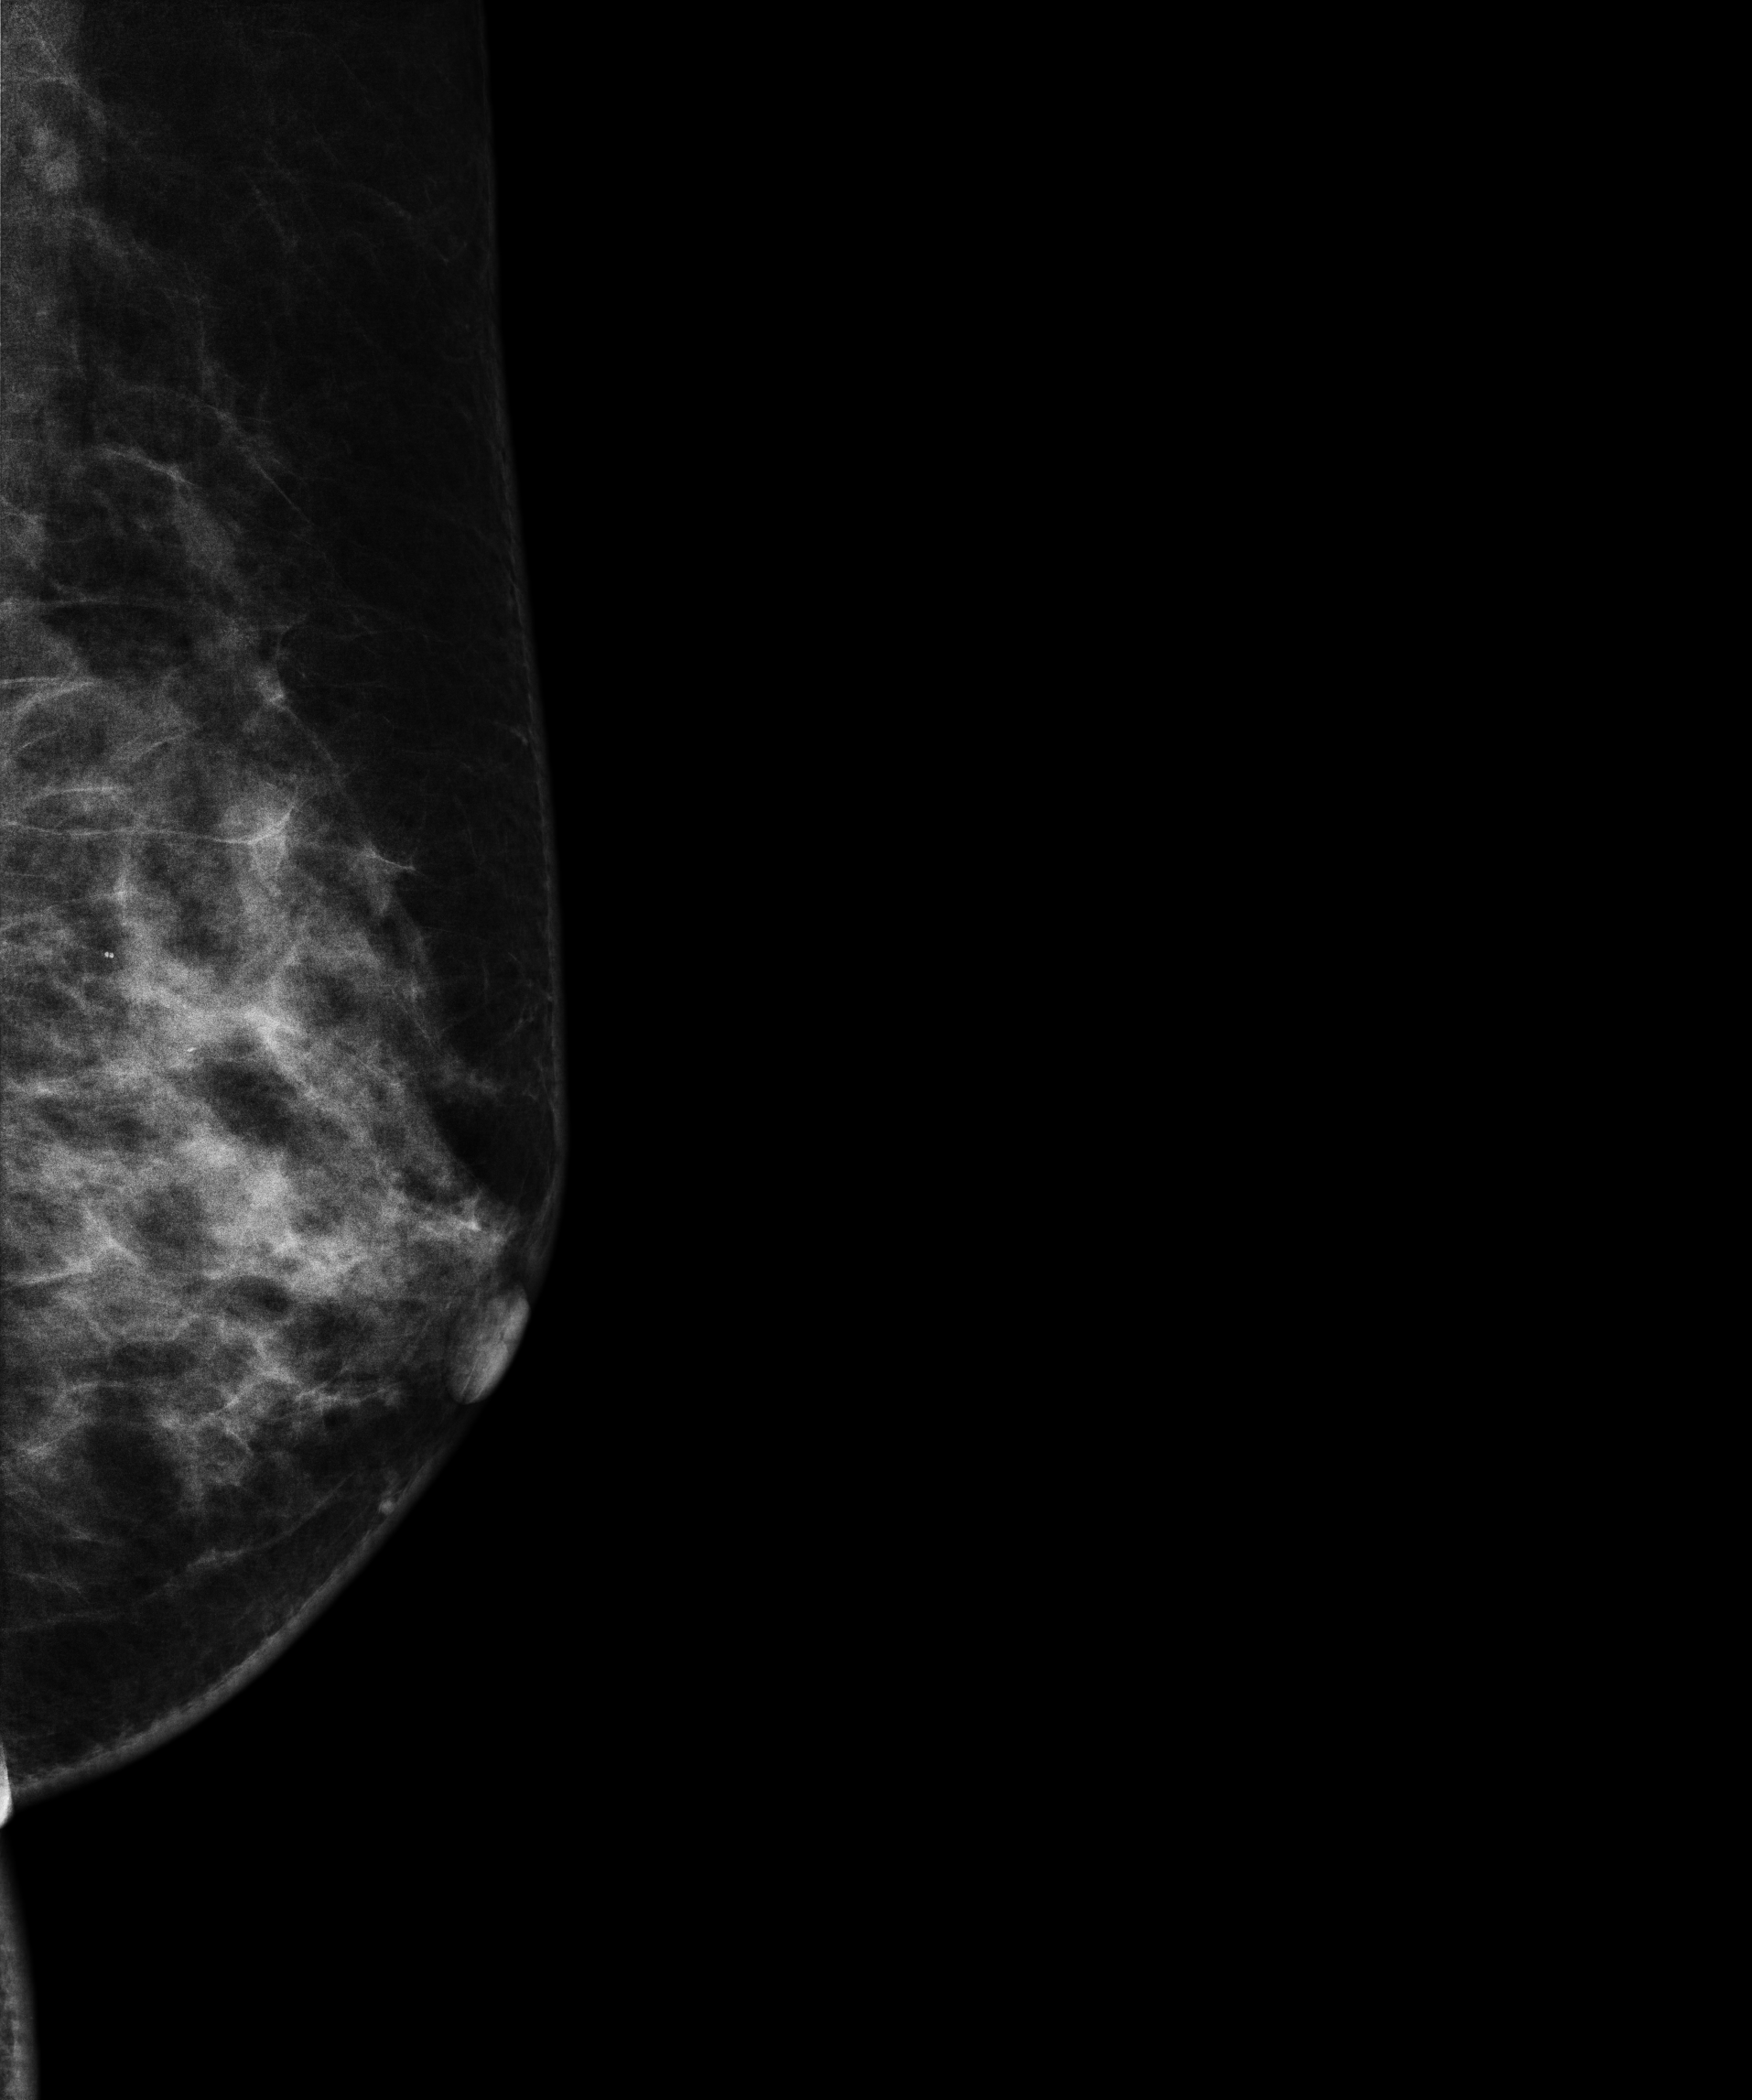
Left-breast mammogram, medio-lateral oblique. Patient age 52.
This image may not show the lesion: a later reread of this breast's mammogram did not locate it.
This breast has a mass and calcifications, biopsy-proven malignant. Molecular subtype: triple-negative.